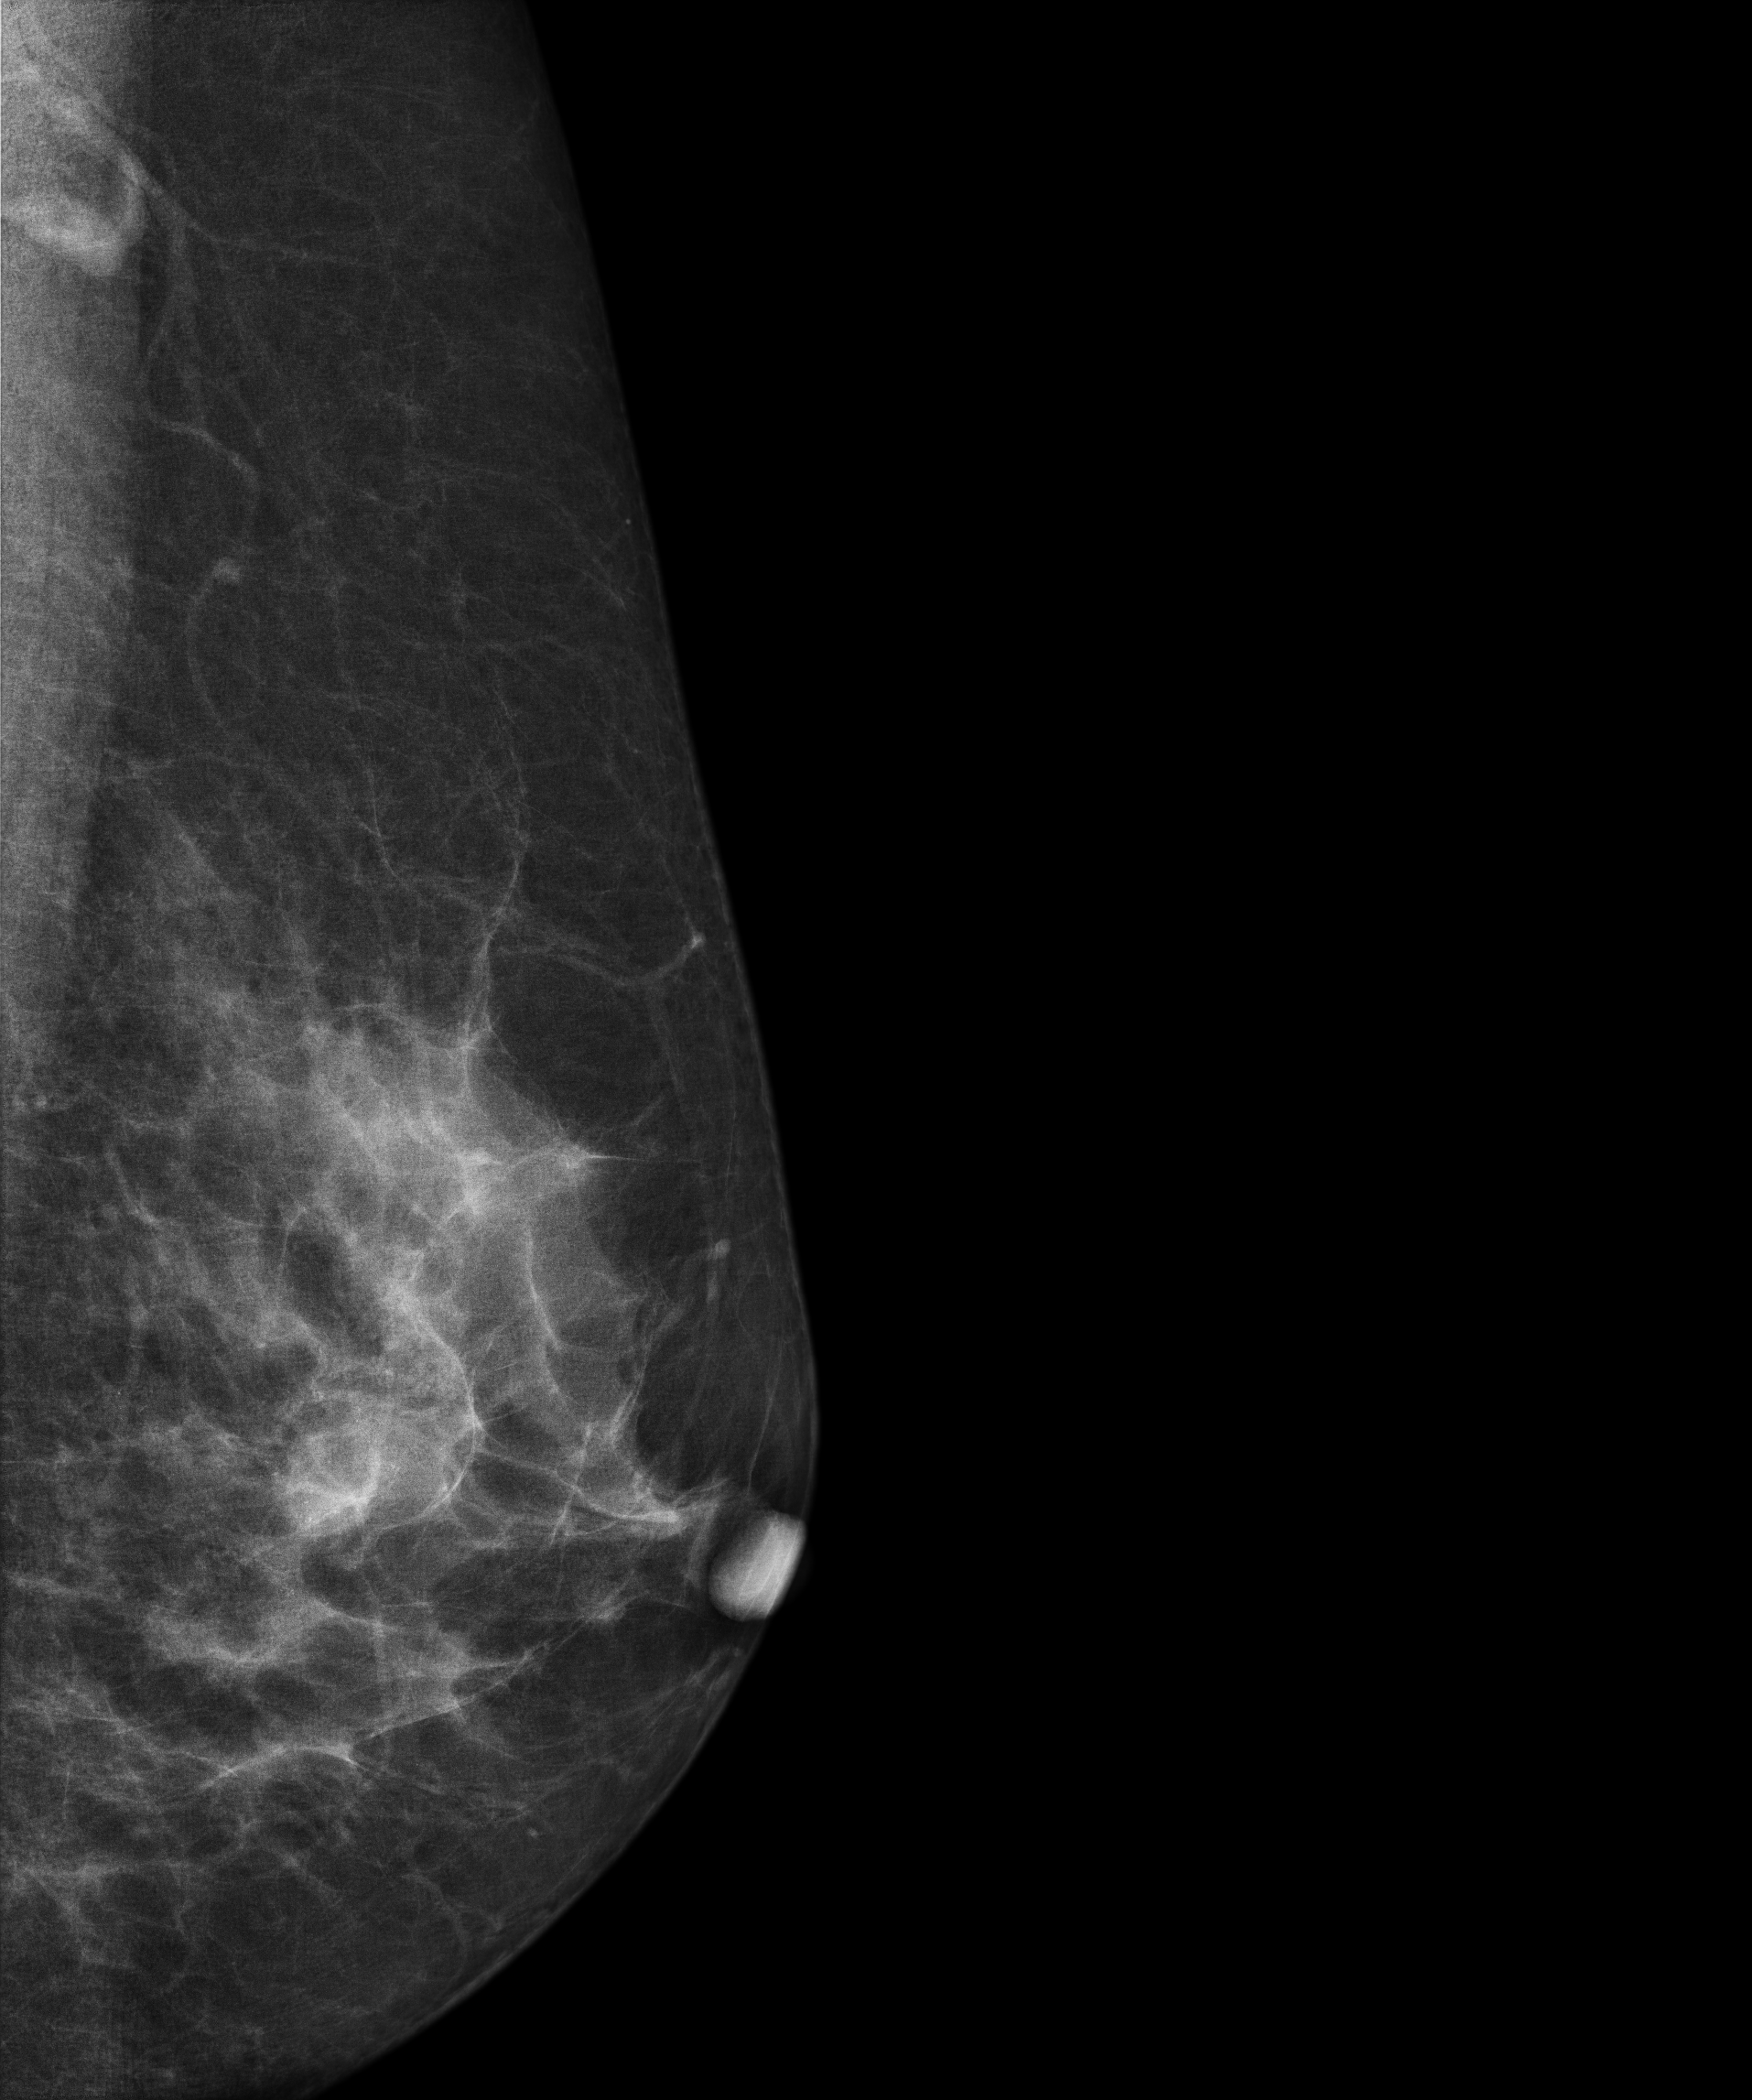
Left-breast mammogram, medio-lateral oblique. 62-year-old patient.
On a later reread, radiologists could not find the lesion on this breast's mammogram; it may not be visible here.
This breast has a mass, biopsy-proven malignant. Molecular subtype: luminal A.